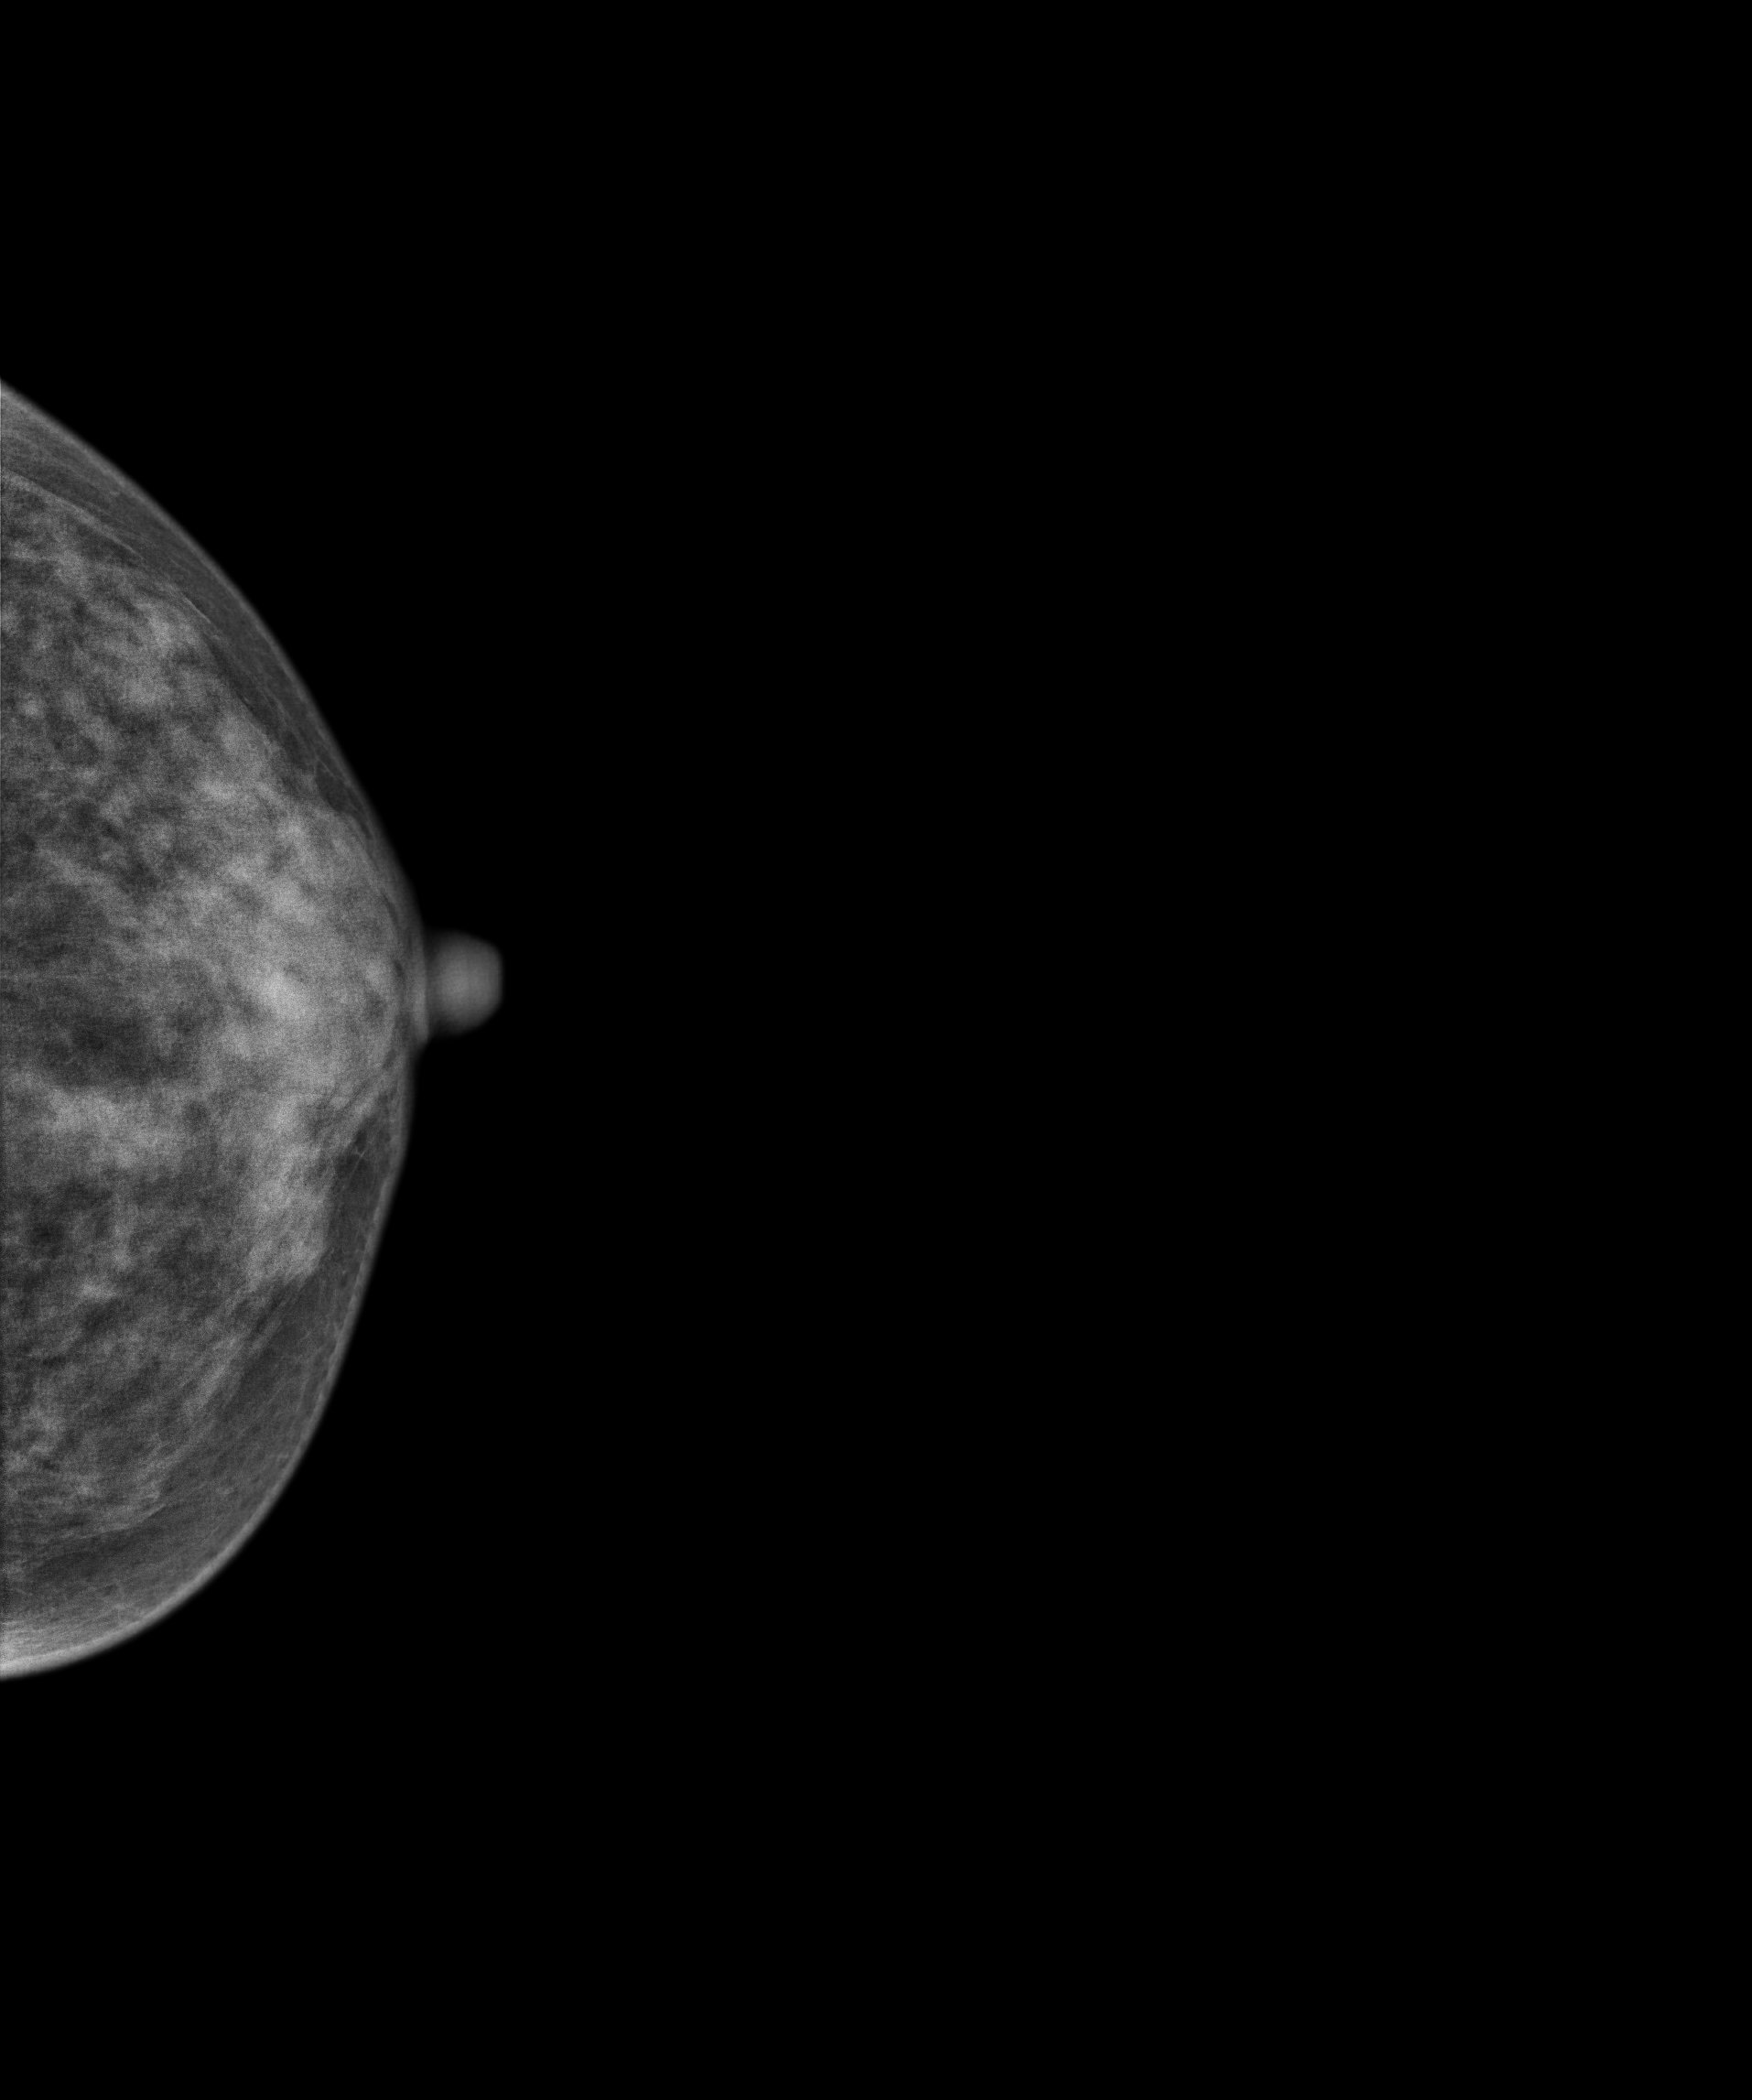
Mammogram, left breast, CC view. Patient age 41.
This breast has a mass, biopsy-confirmed malignant. Molecular subtype: luminal B.